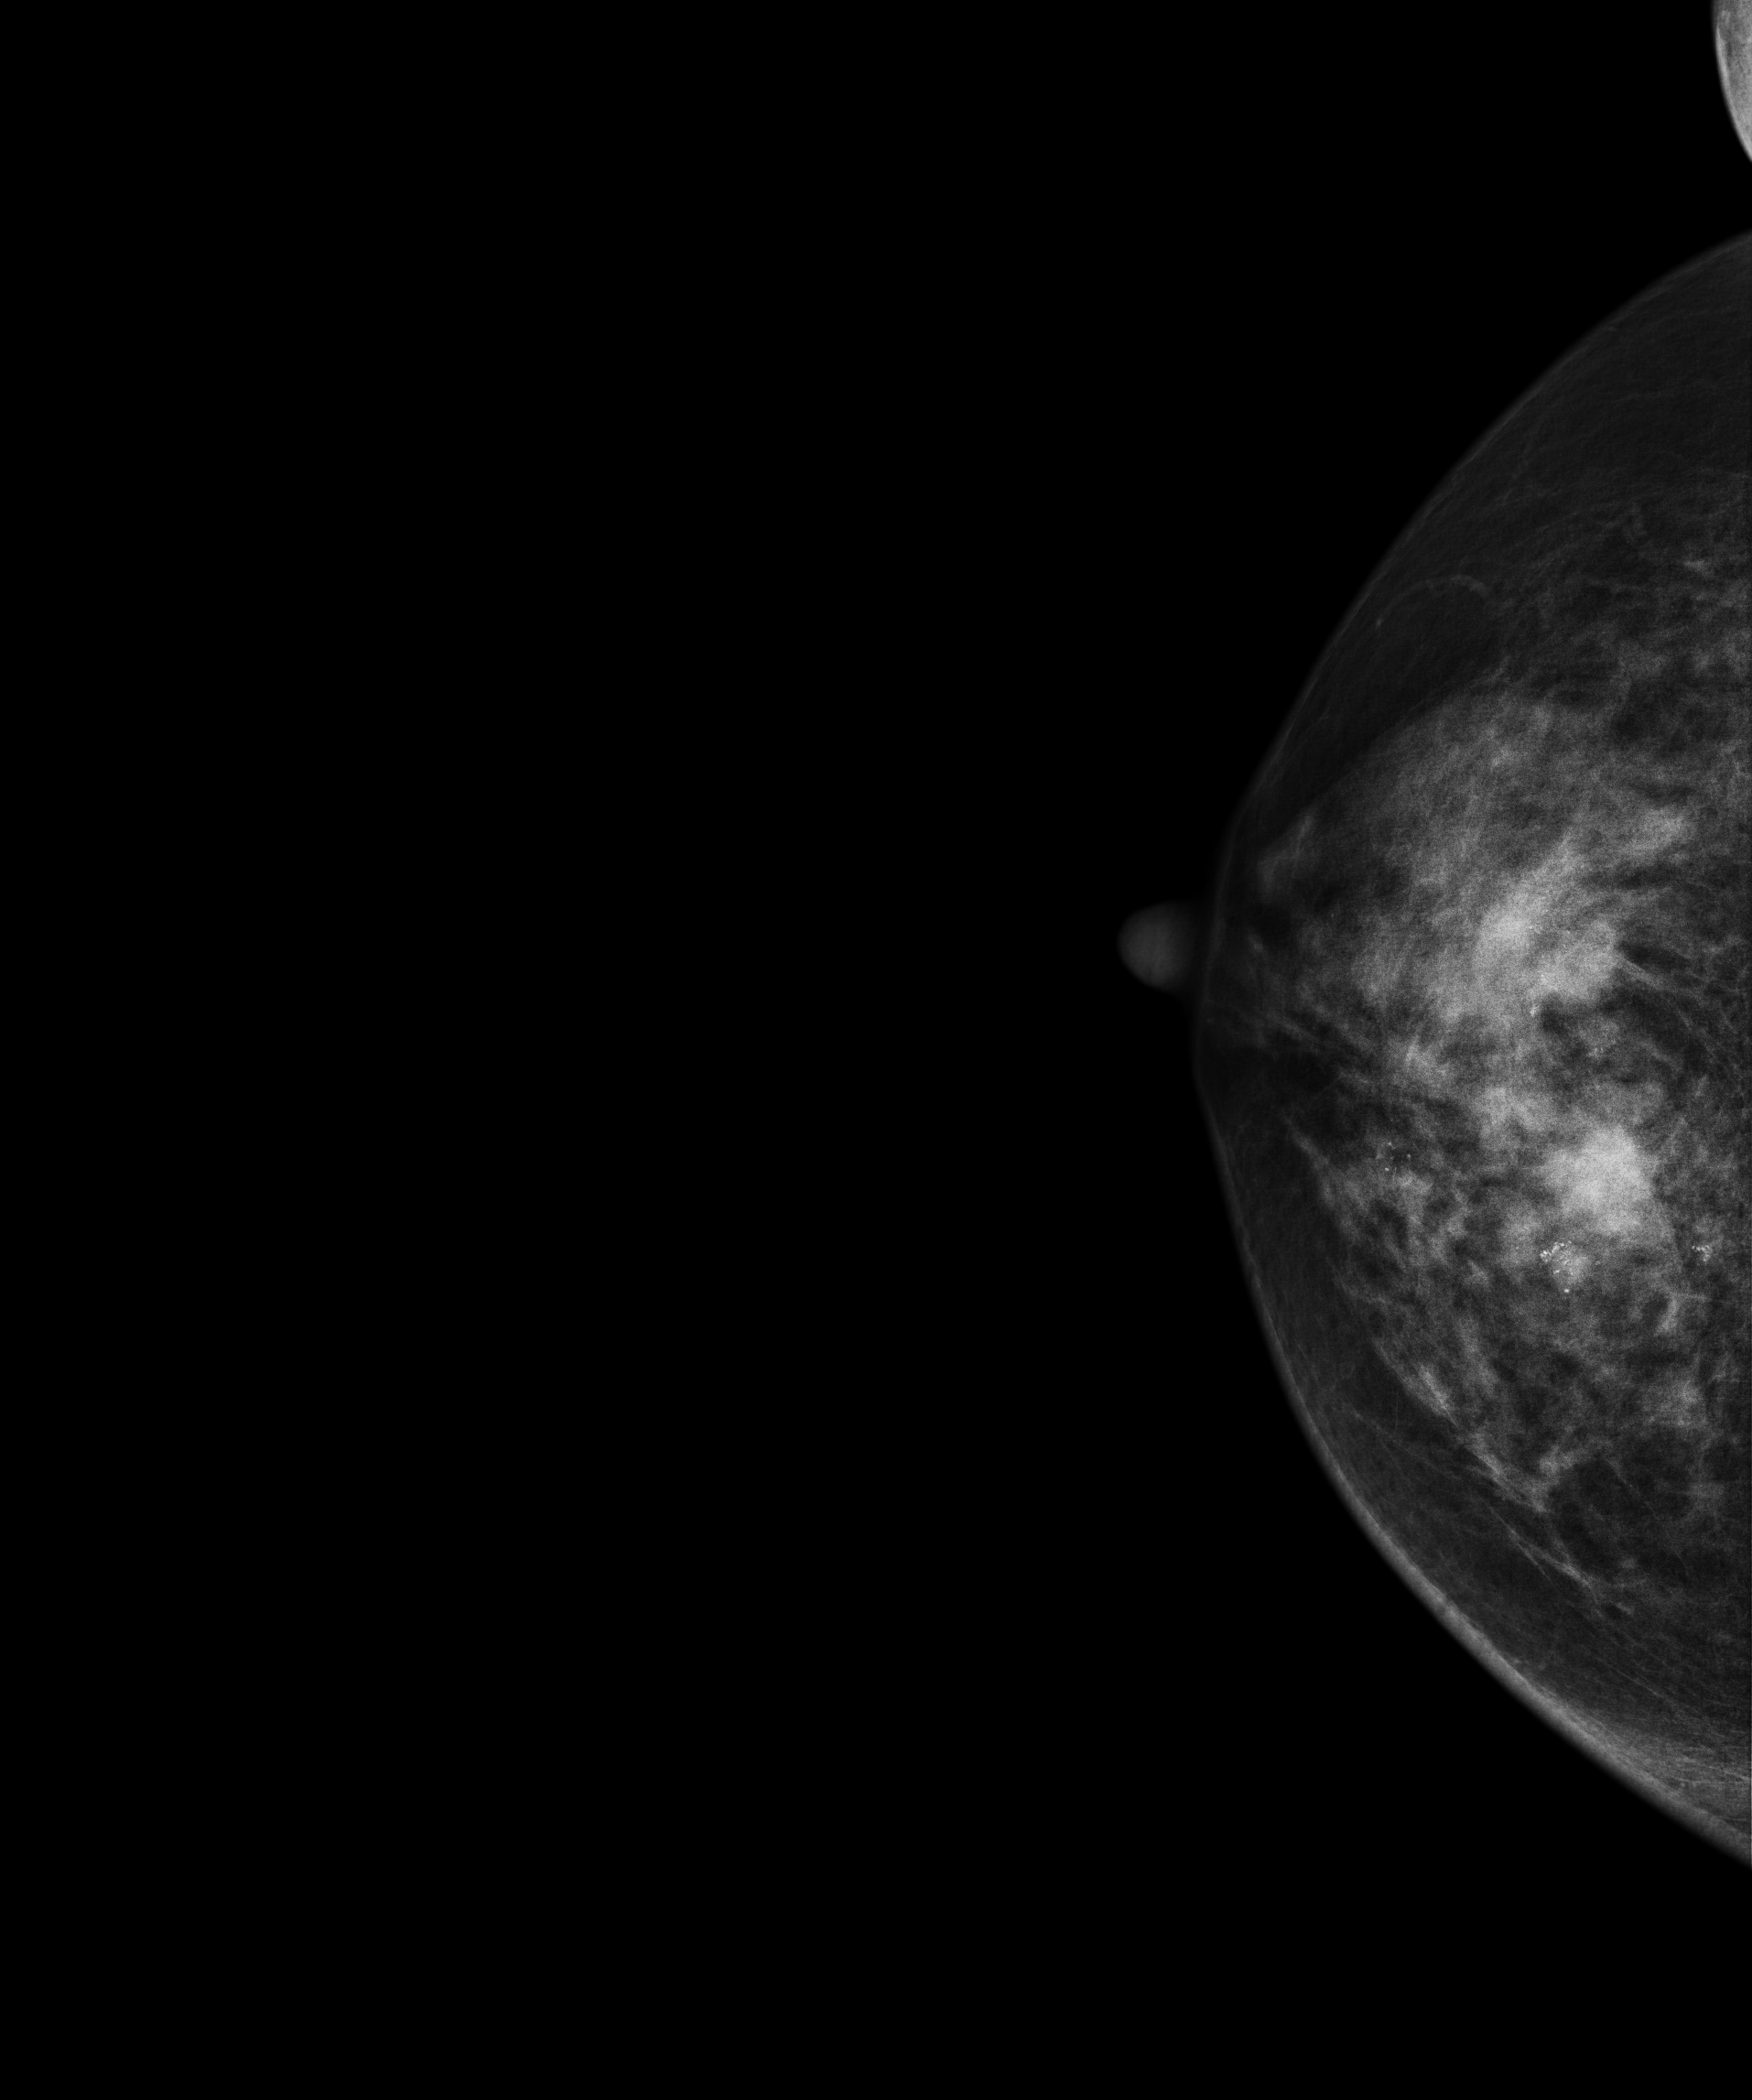
Mammogram, right breast, CC view. 56-year-old patient.
This breast has calcifications, biopsy-proven malignant. Molecular subtype: HER2-enriched.